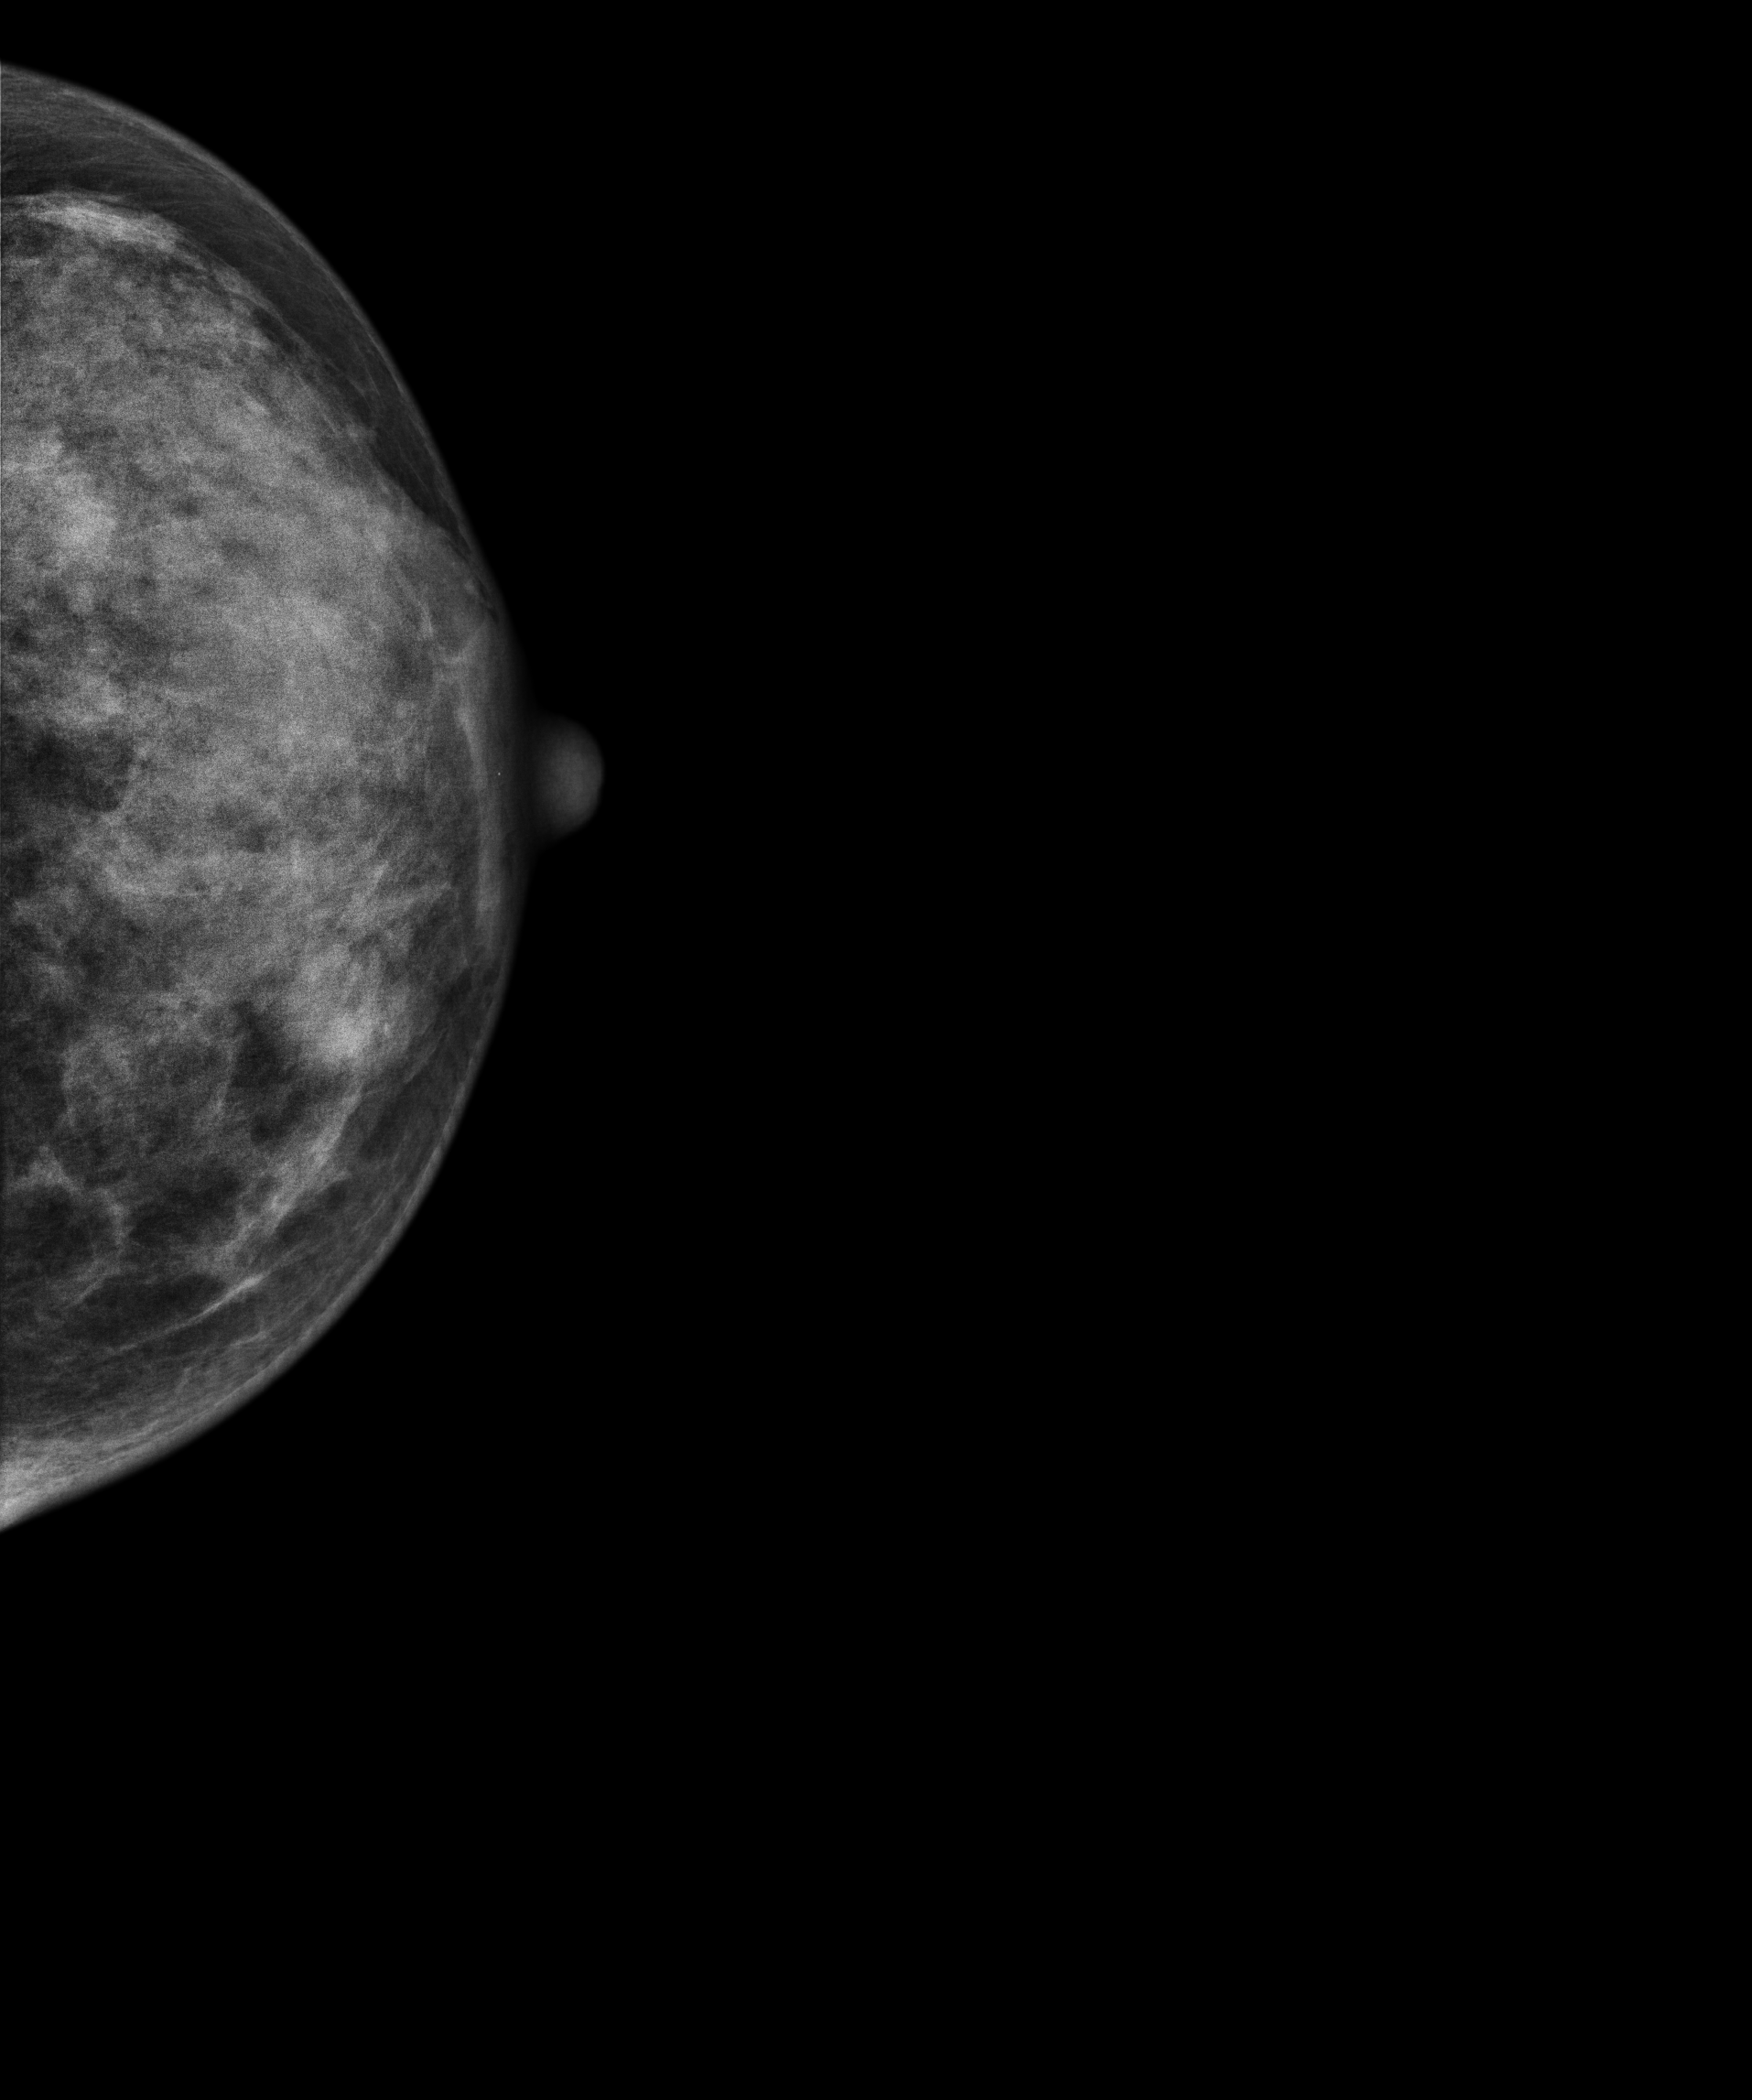
Mammogram, left breast, cranio-caudal view. 38-year-old patient.
Contralateral breast — no documented abnormality on this side.